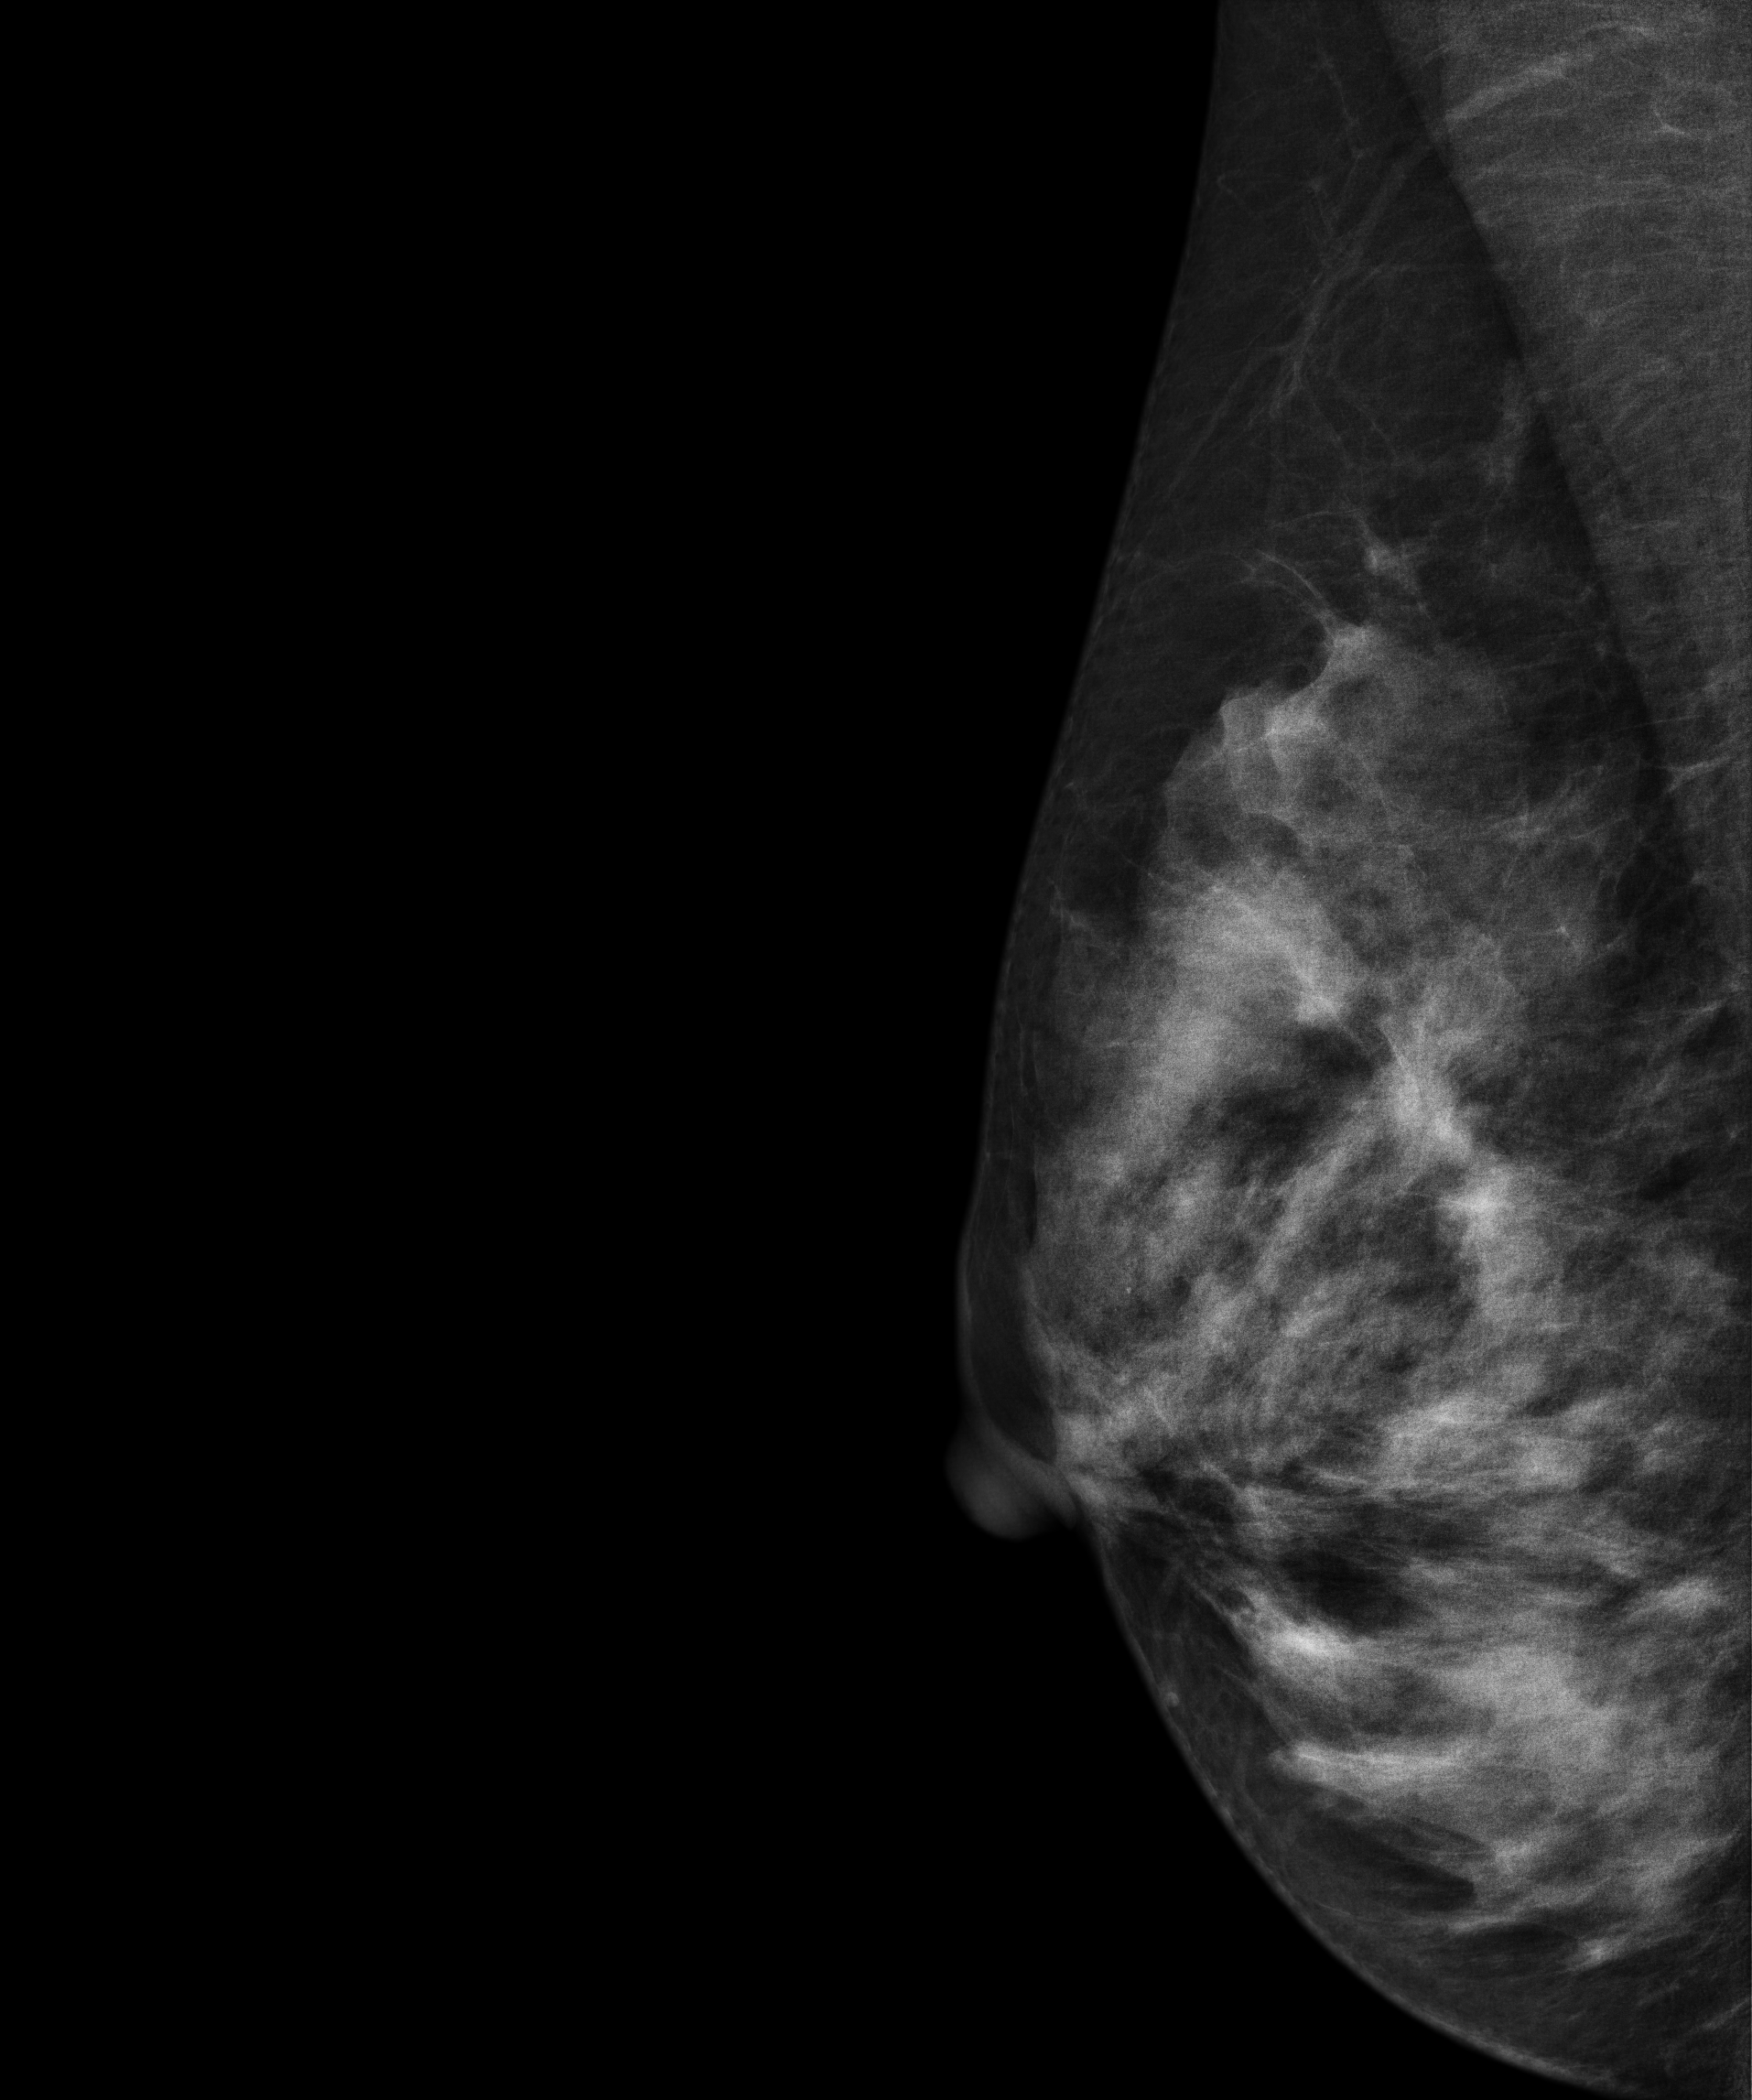
Digital mammography. Right breast, medio-lateral oblique projection. 50-year-old patient.
This breast has a mass, biopsy-proven malignant.